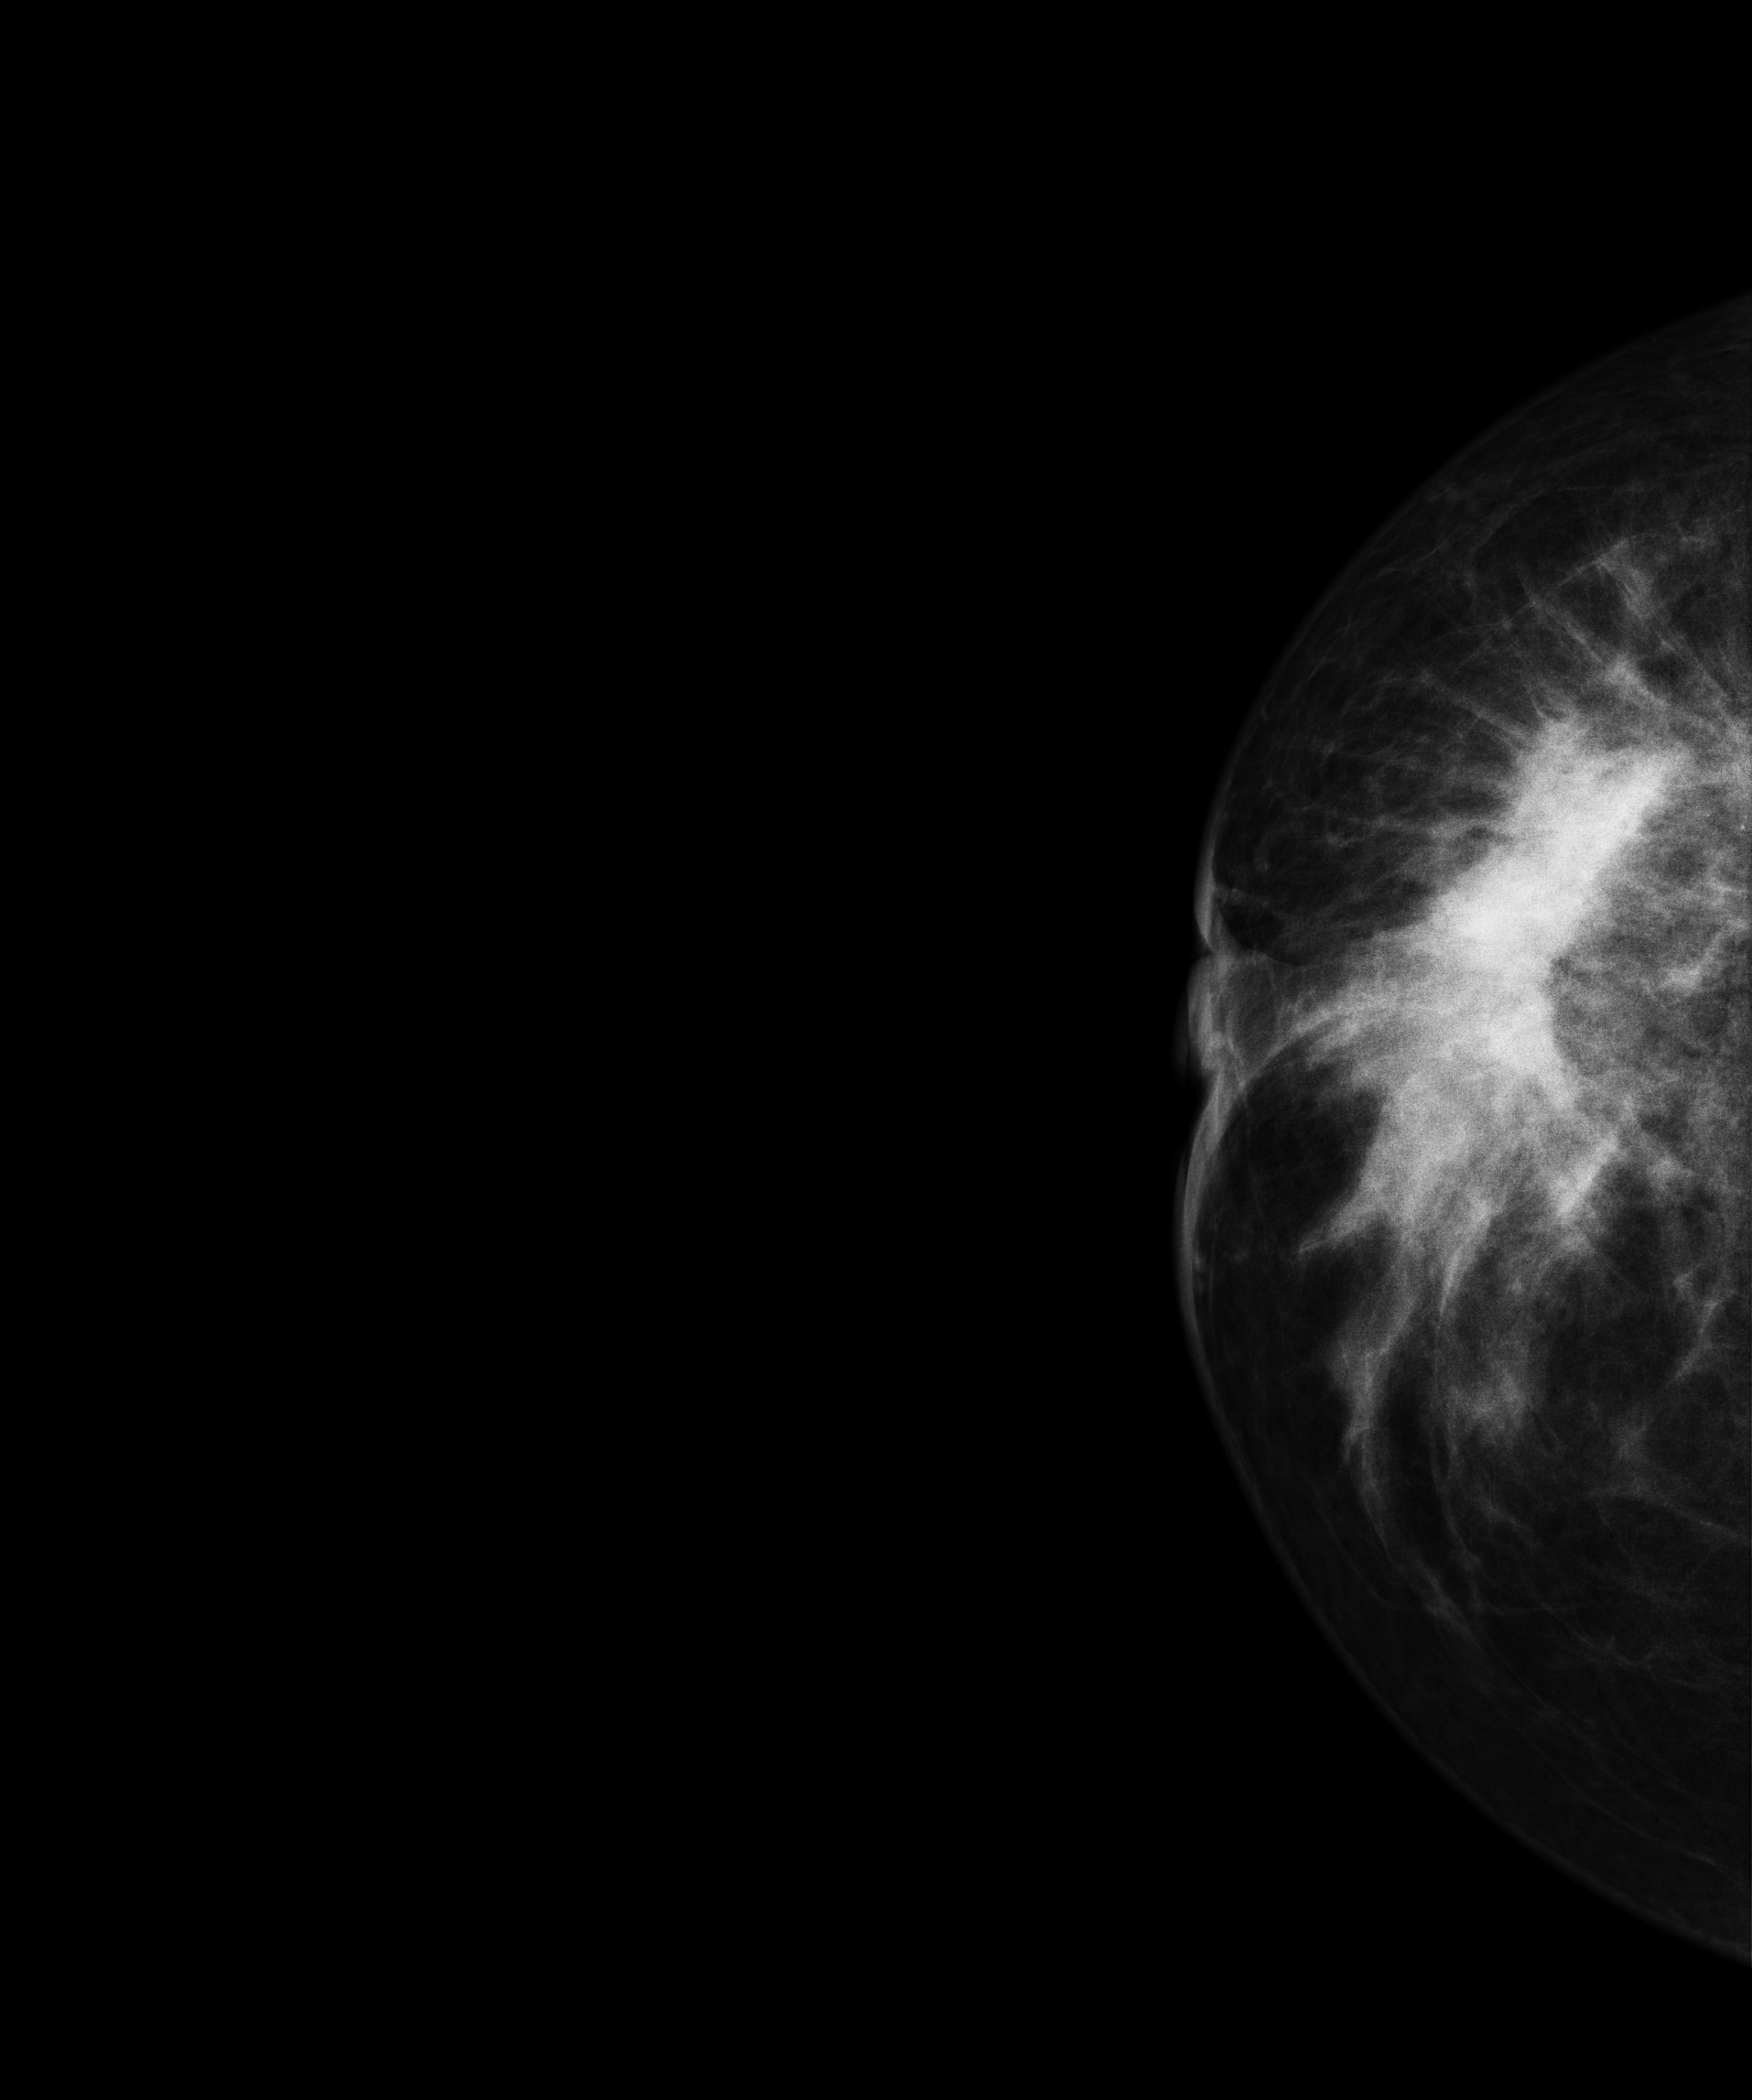
Mammogram — right cranio-caudal. 41 y/o patient.
This breast has a mass, biopsy-confirmed malignant. Molecular subtype: luminal A.